Mammogram — right CC. 67-year-old patient.
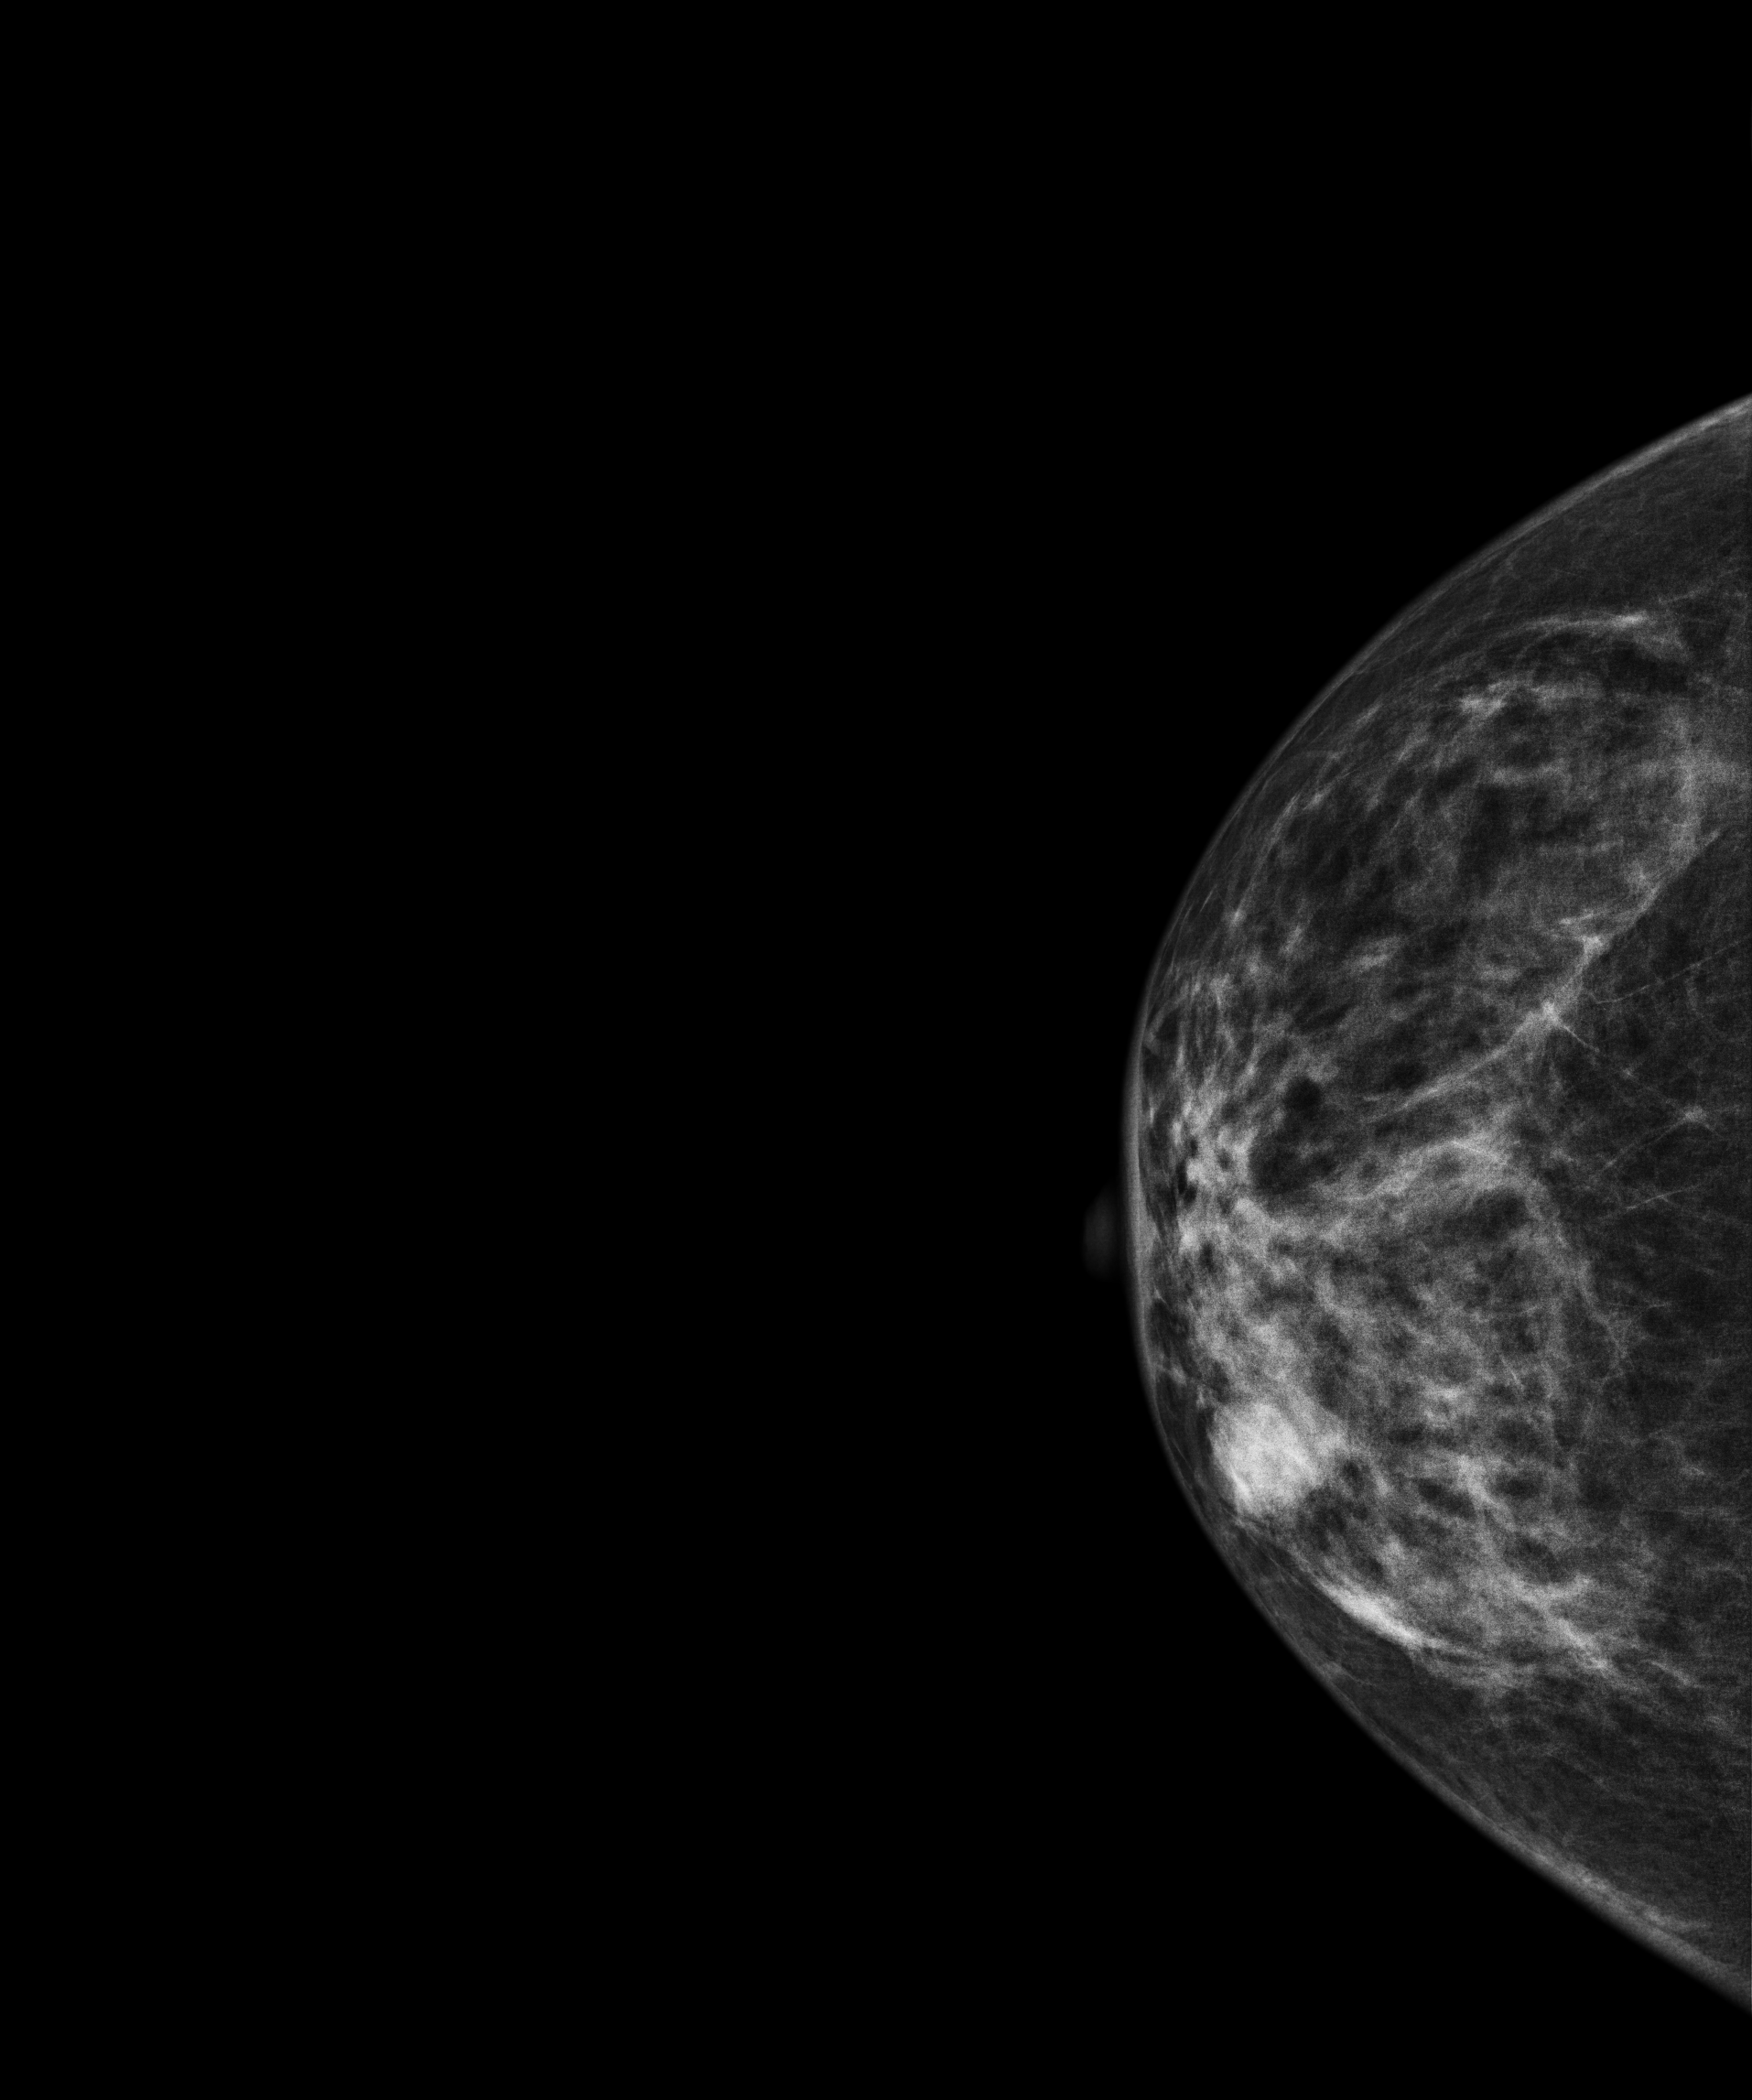
This breast has a mass, pathology-confirmed benign.